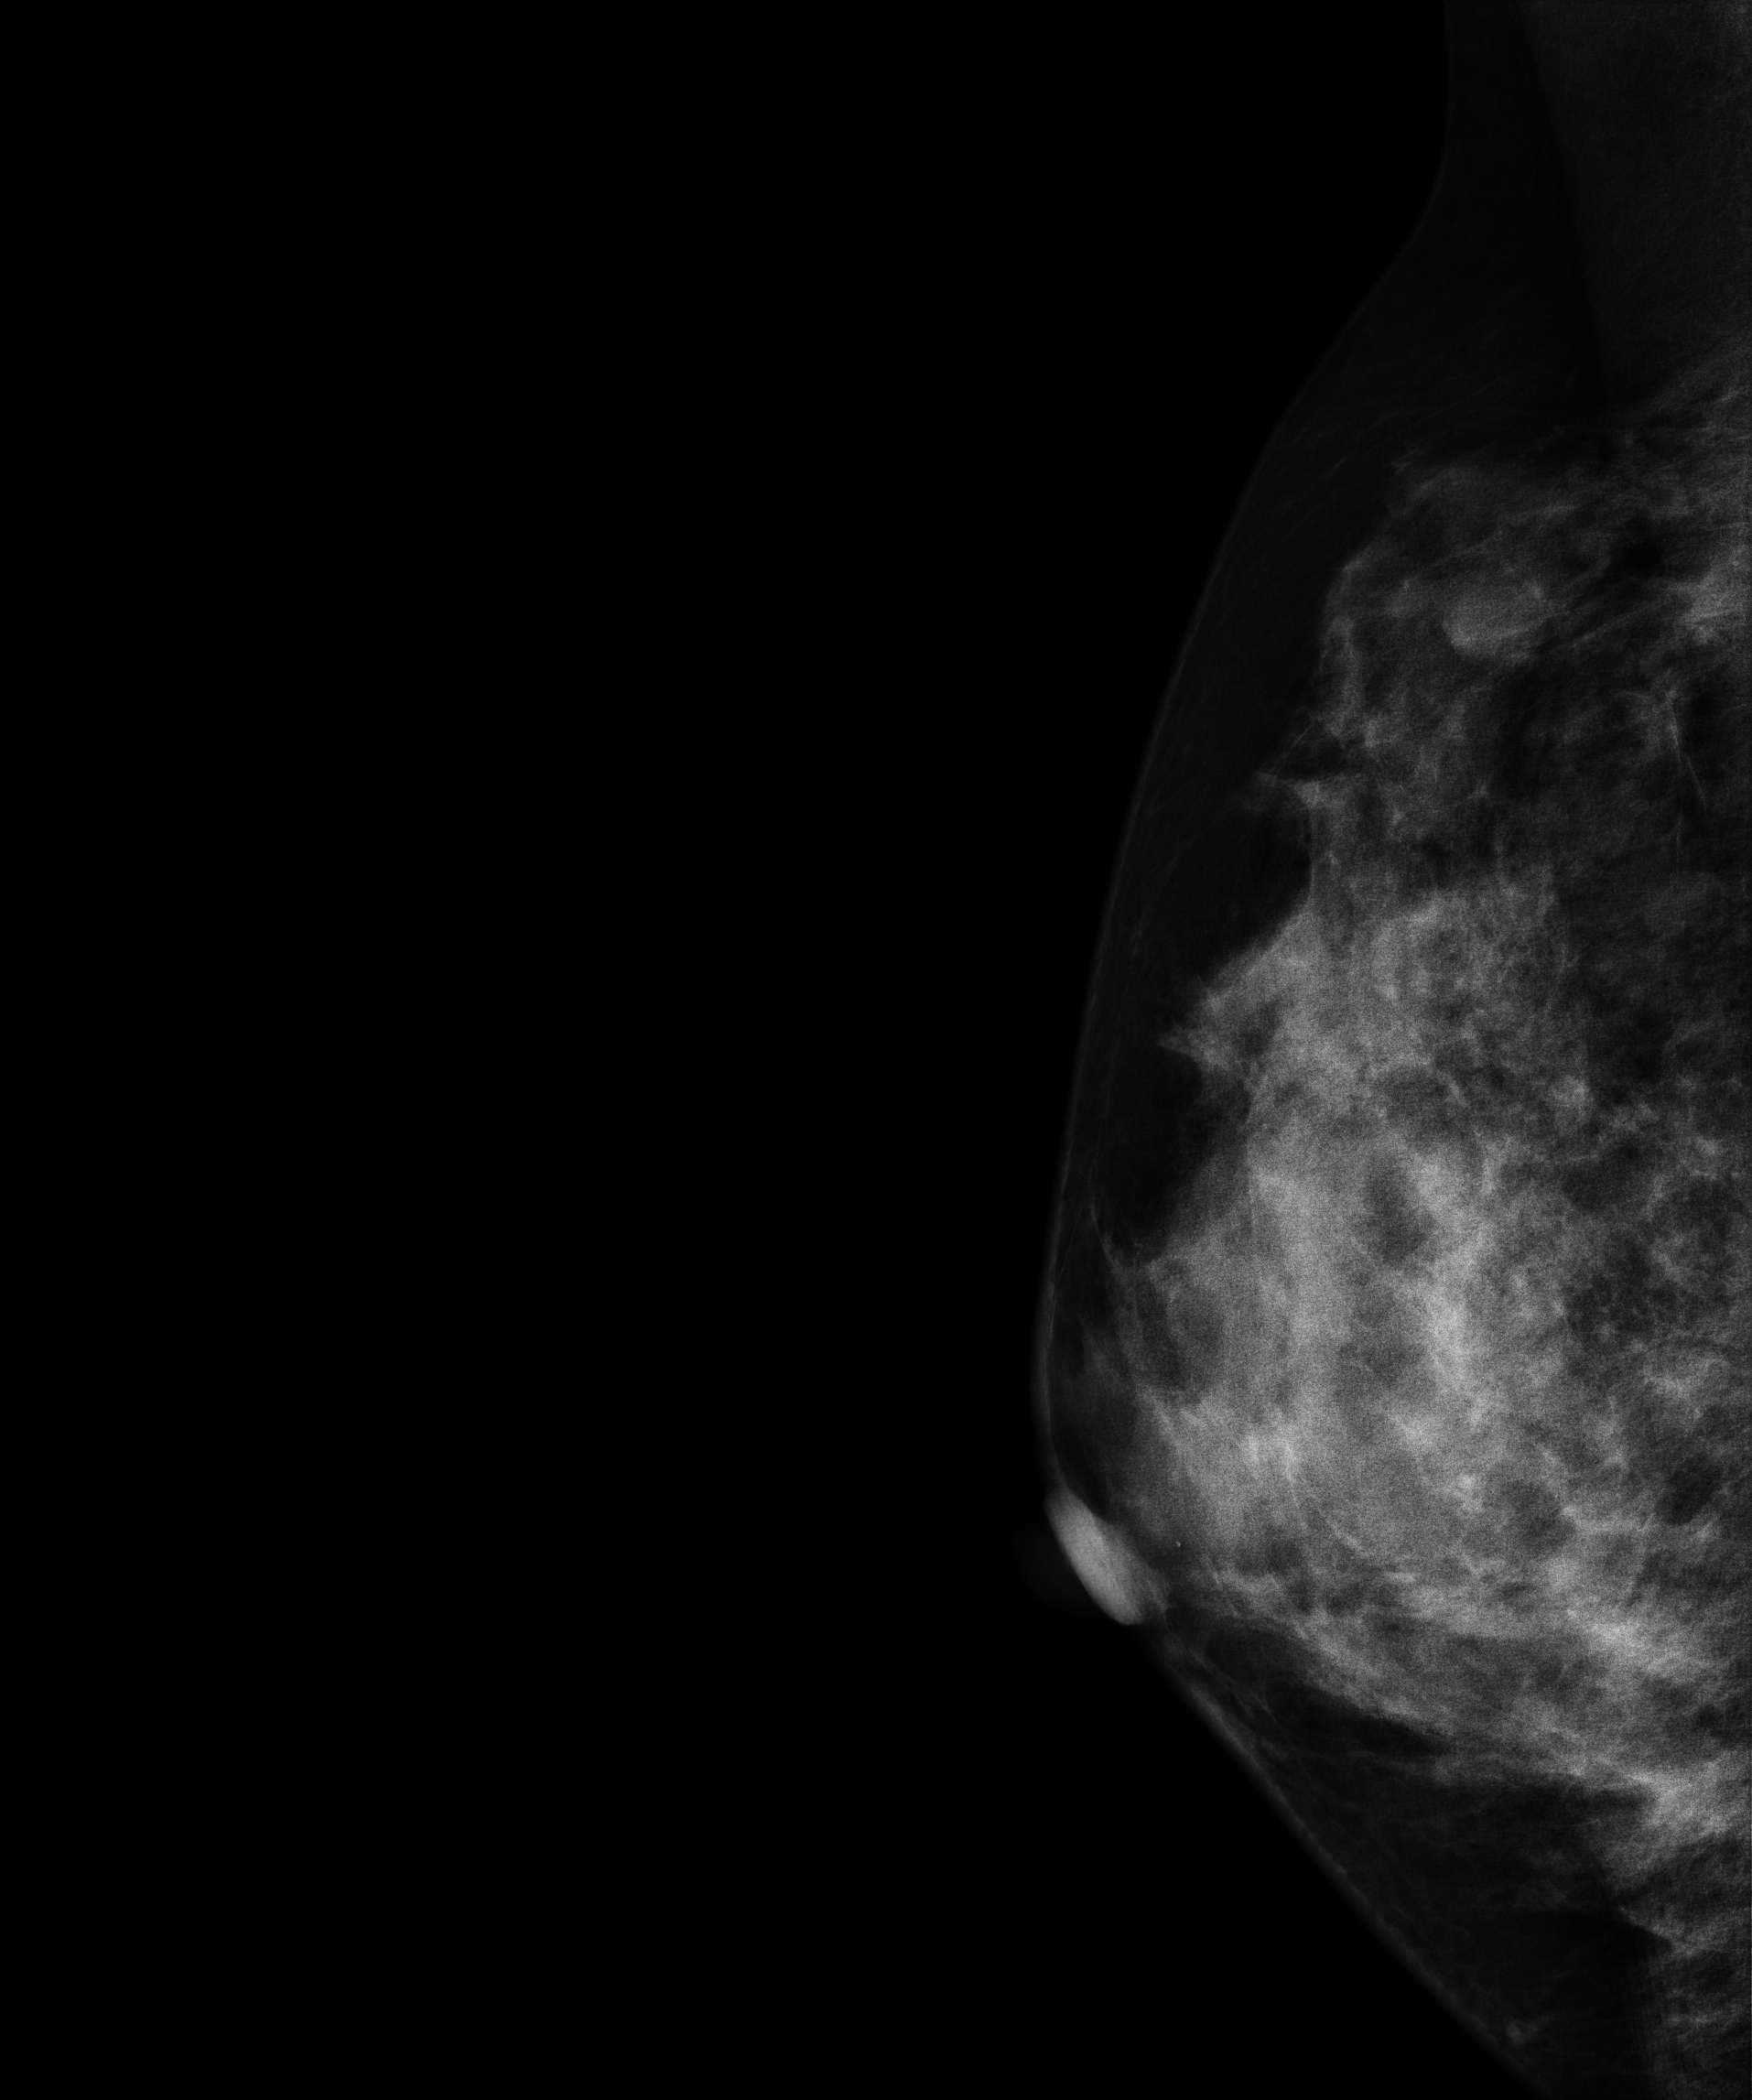
Medio-lateral oblique mammogram of the right breast. Patient age 50.
This breast has a mass, histologically confirmed malignant. Molecular subtype: luminal B.